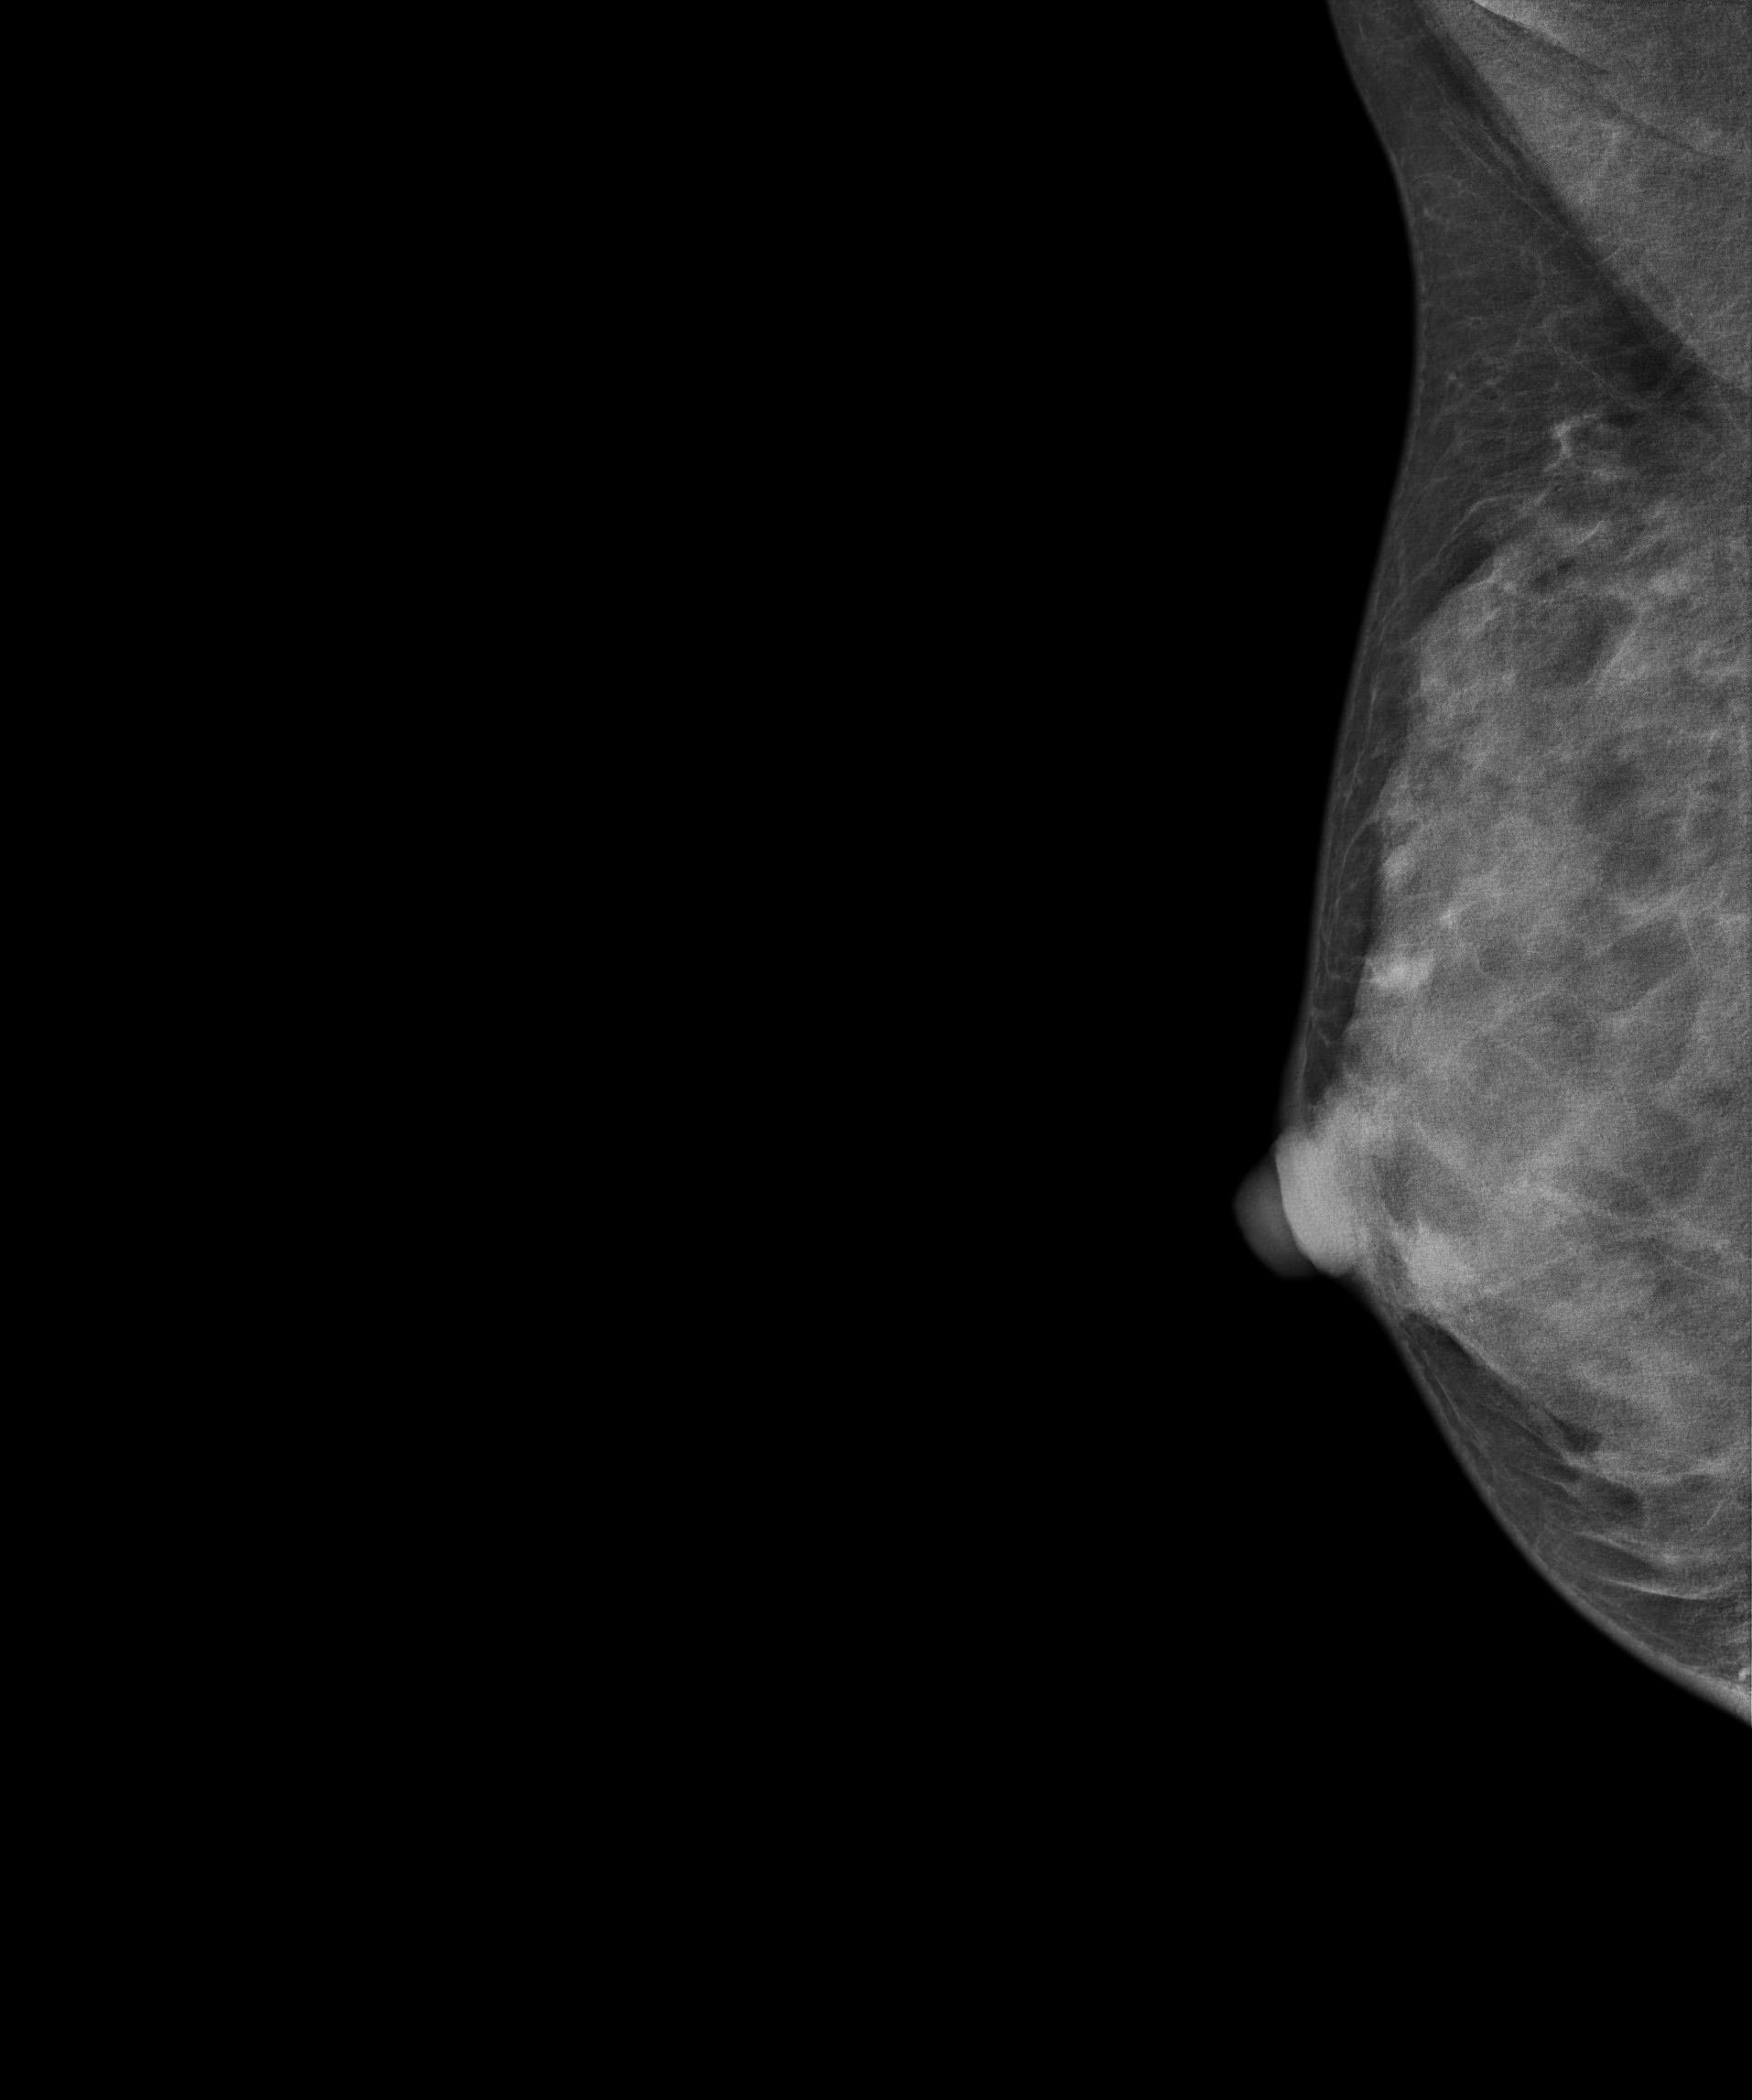
Digital mammography. Right breast, medio-lateral oblique projection. 33 y/o patient.
This breast has a mass, biopsy-proven malignant. Molecular subtype: triple-negative.